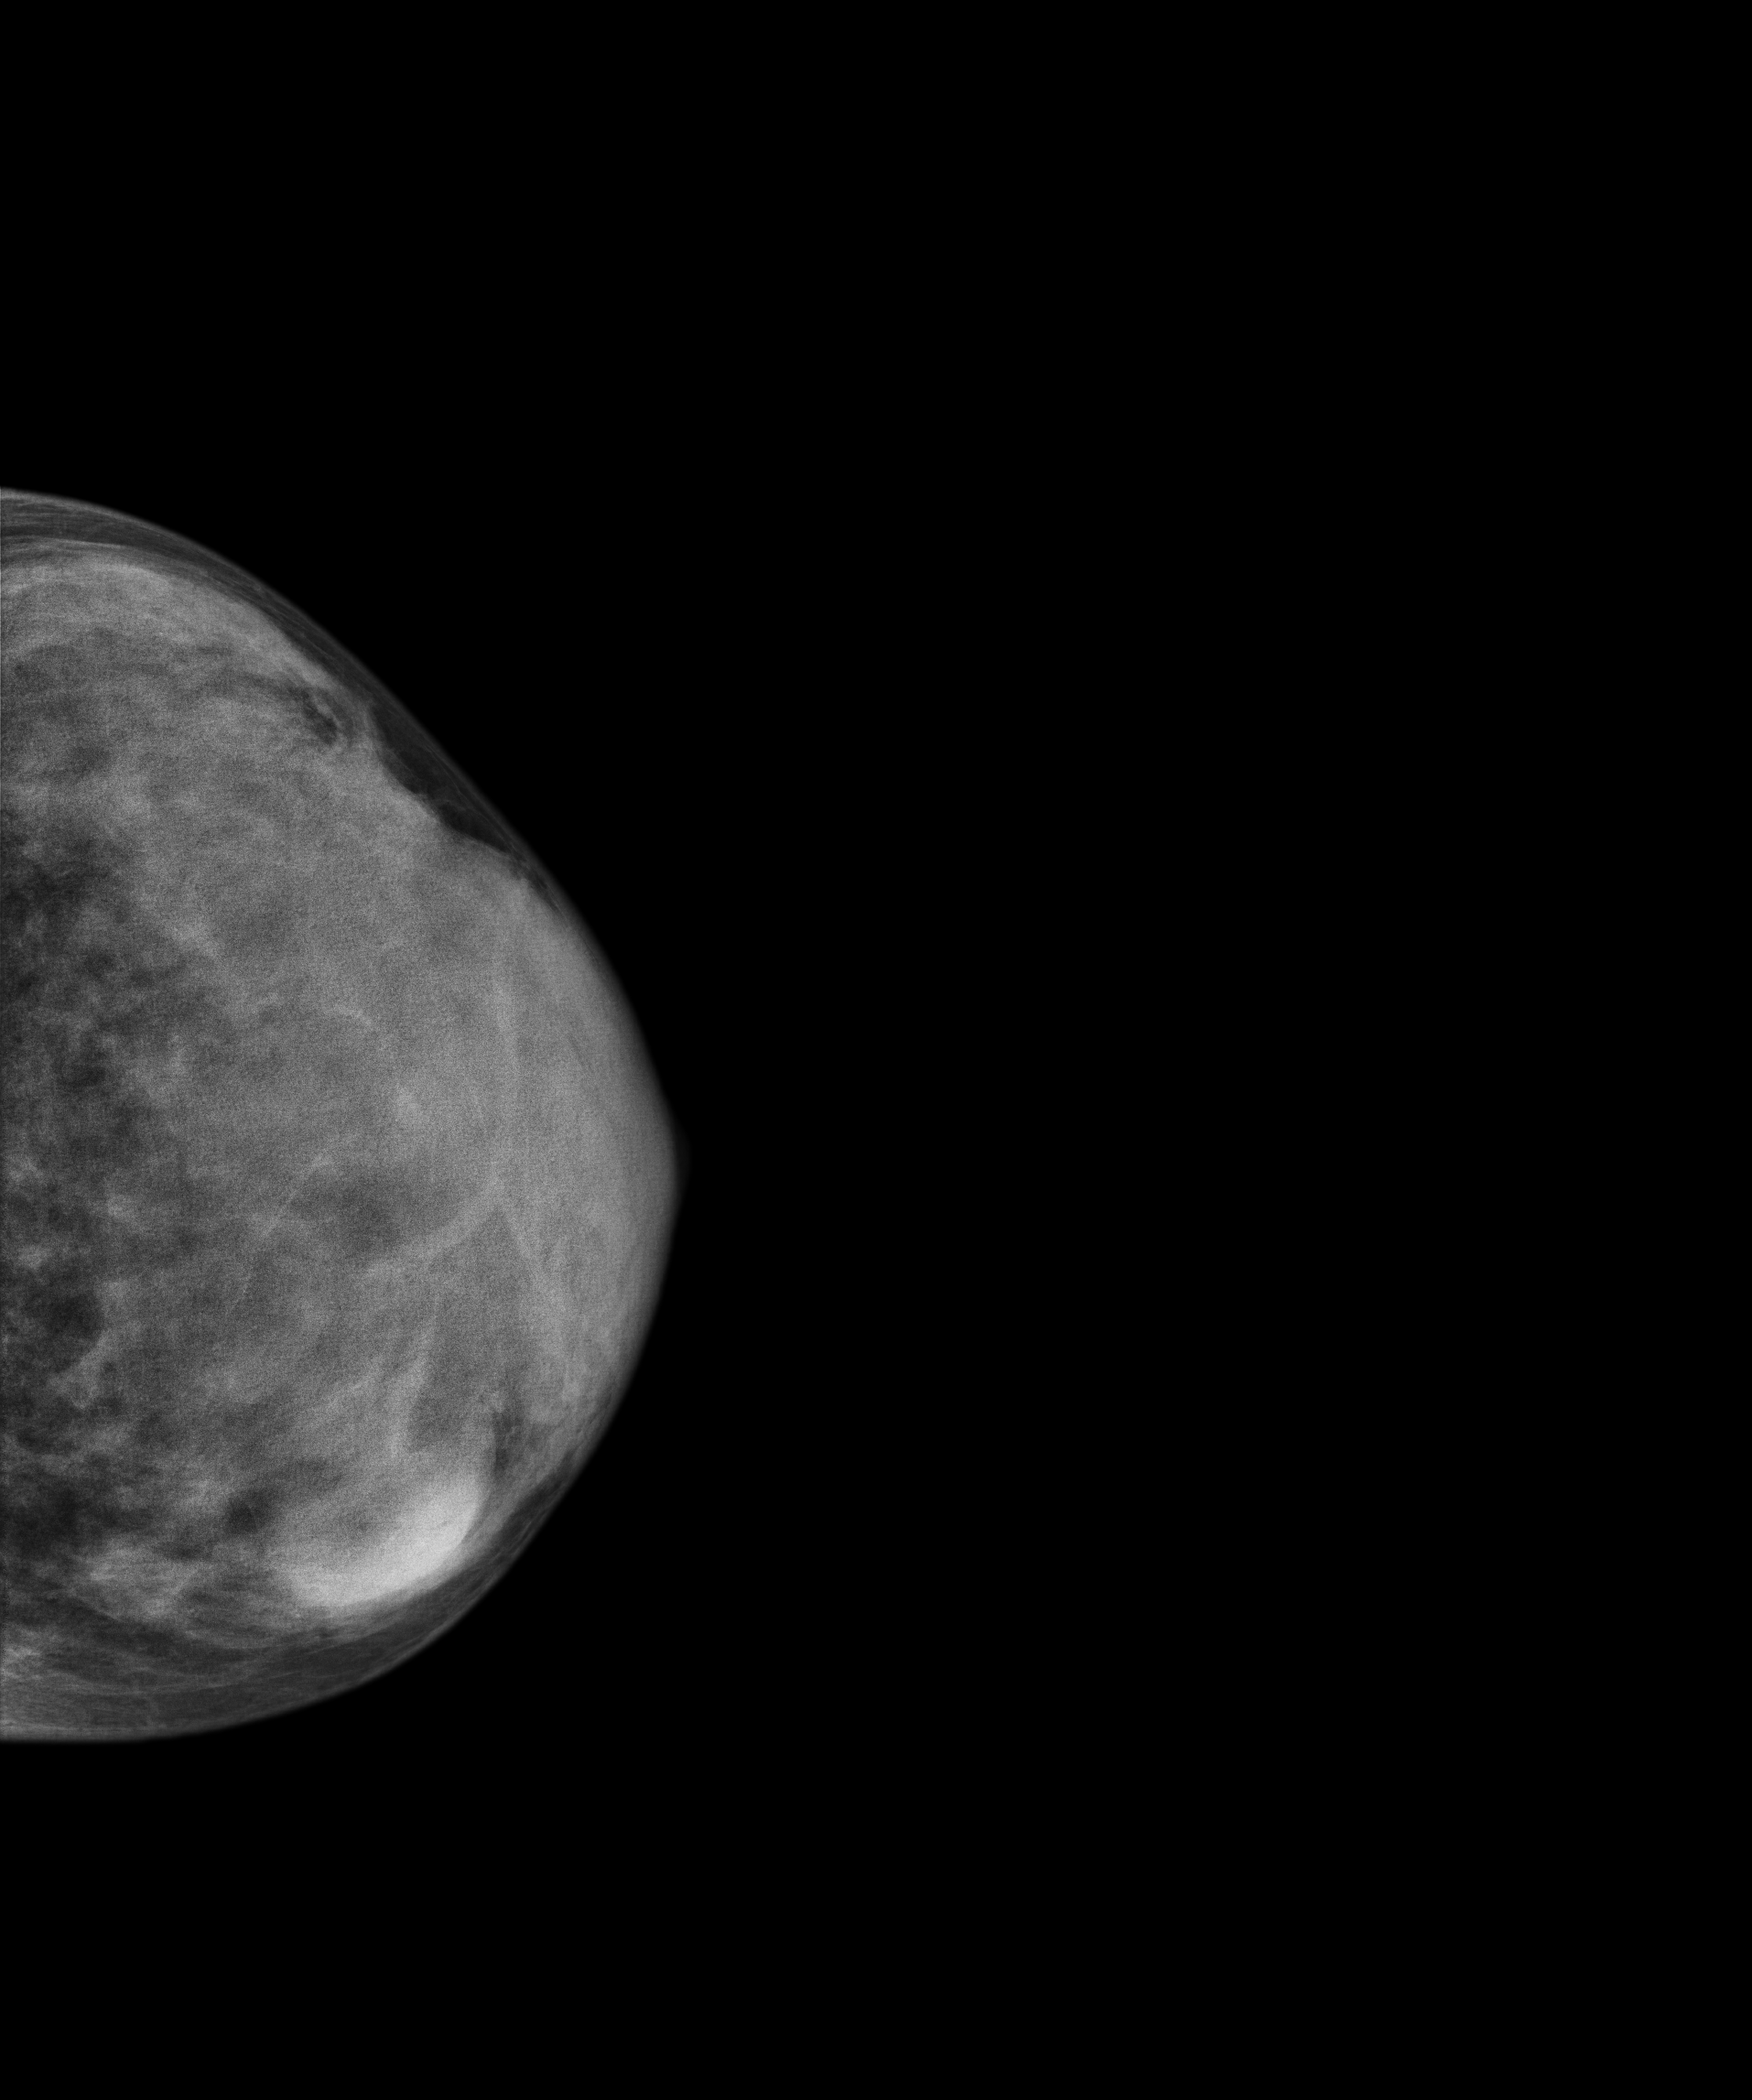
Left-breast mammogram, cranio-caudal. 28-year-old patient.
This breast has a mass, histologically confirmed benign.